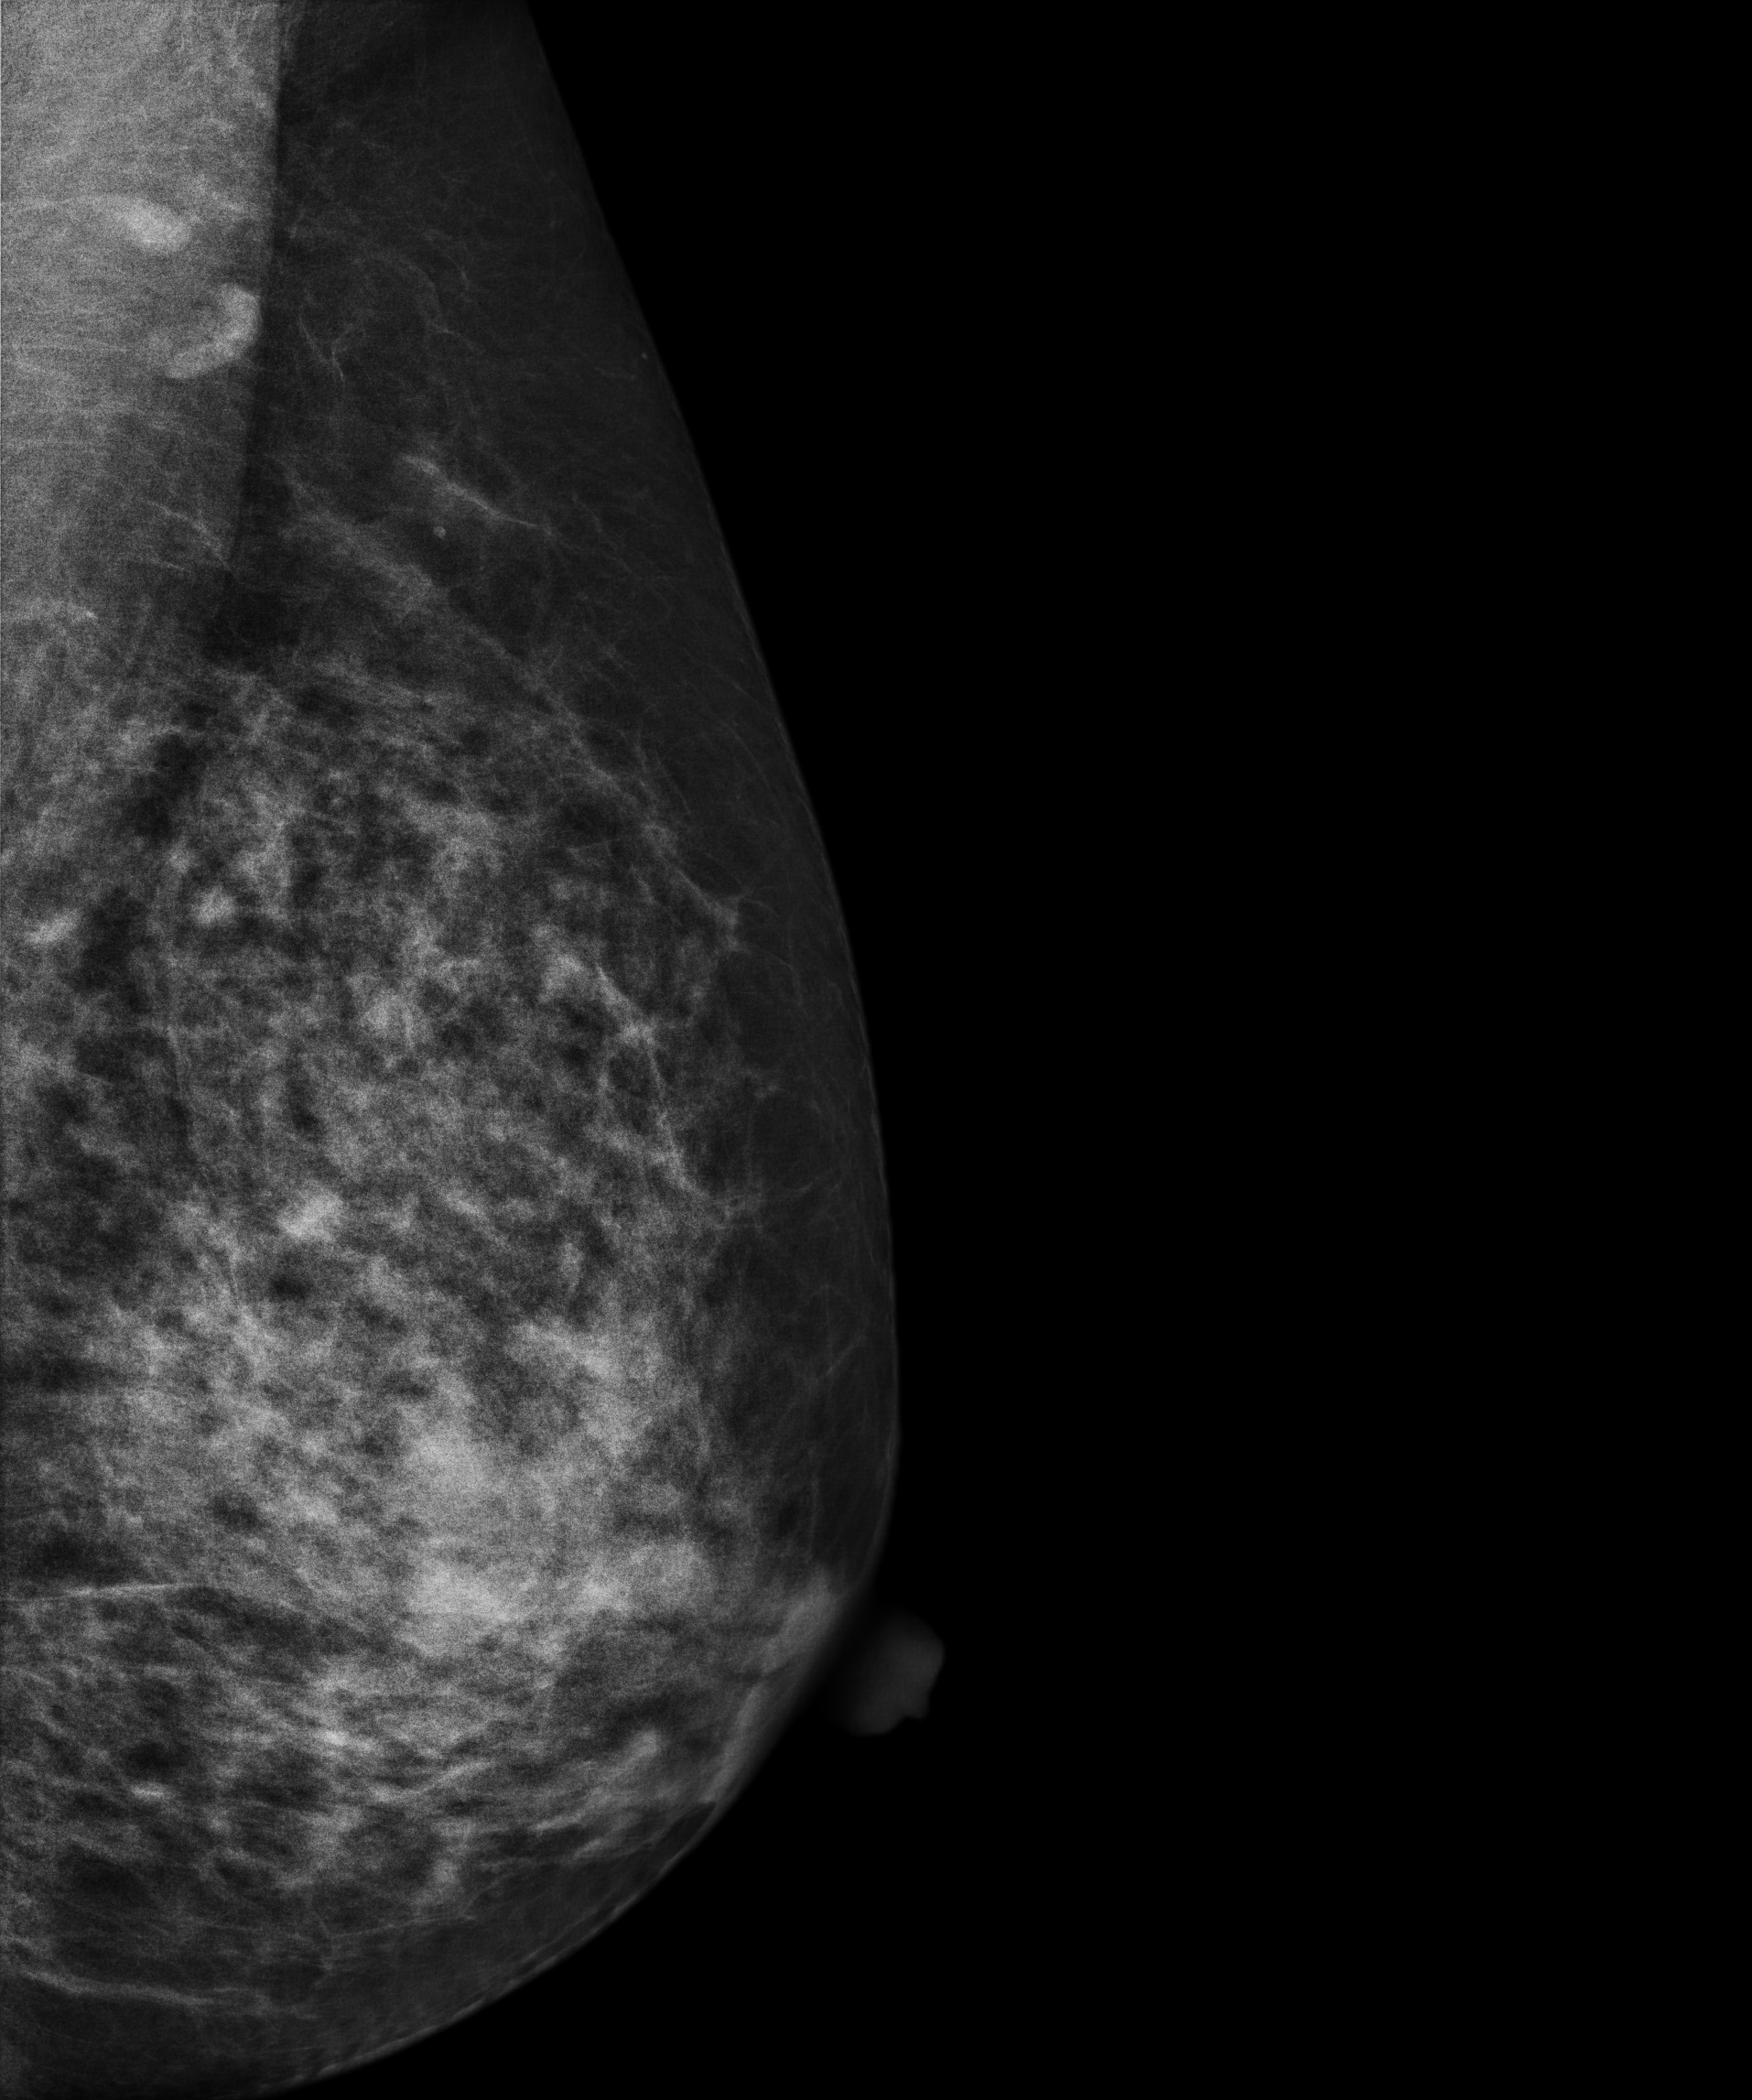
MLO mammogram of the left breast. 50 y/o patient.
Contralateral breast — no documented abnormality on this side.